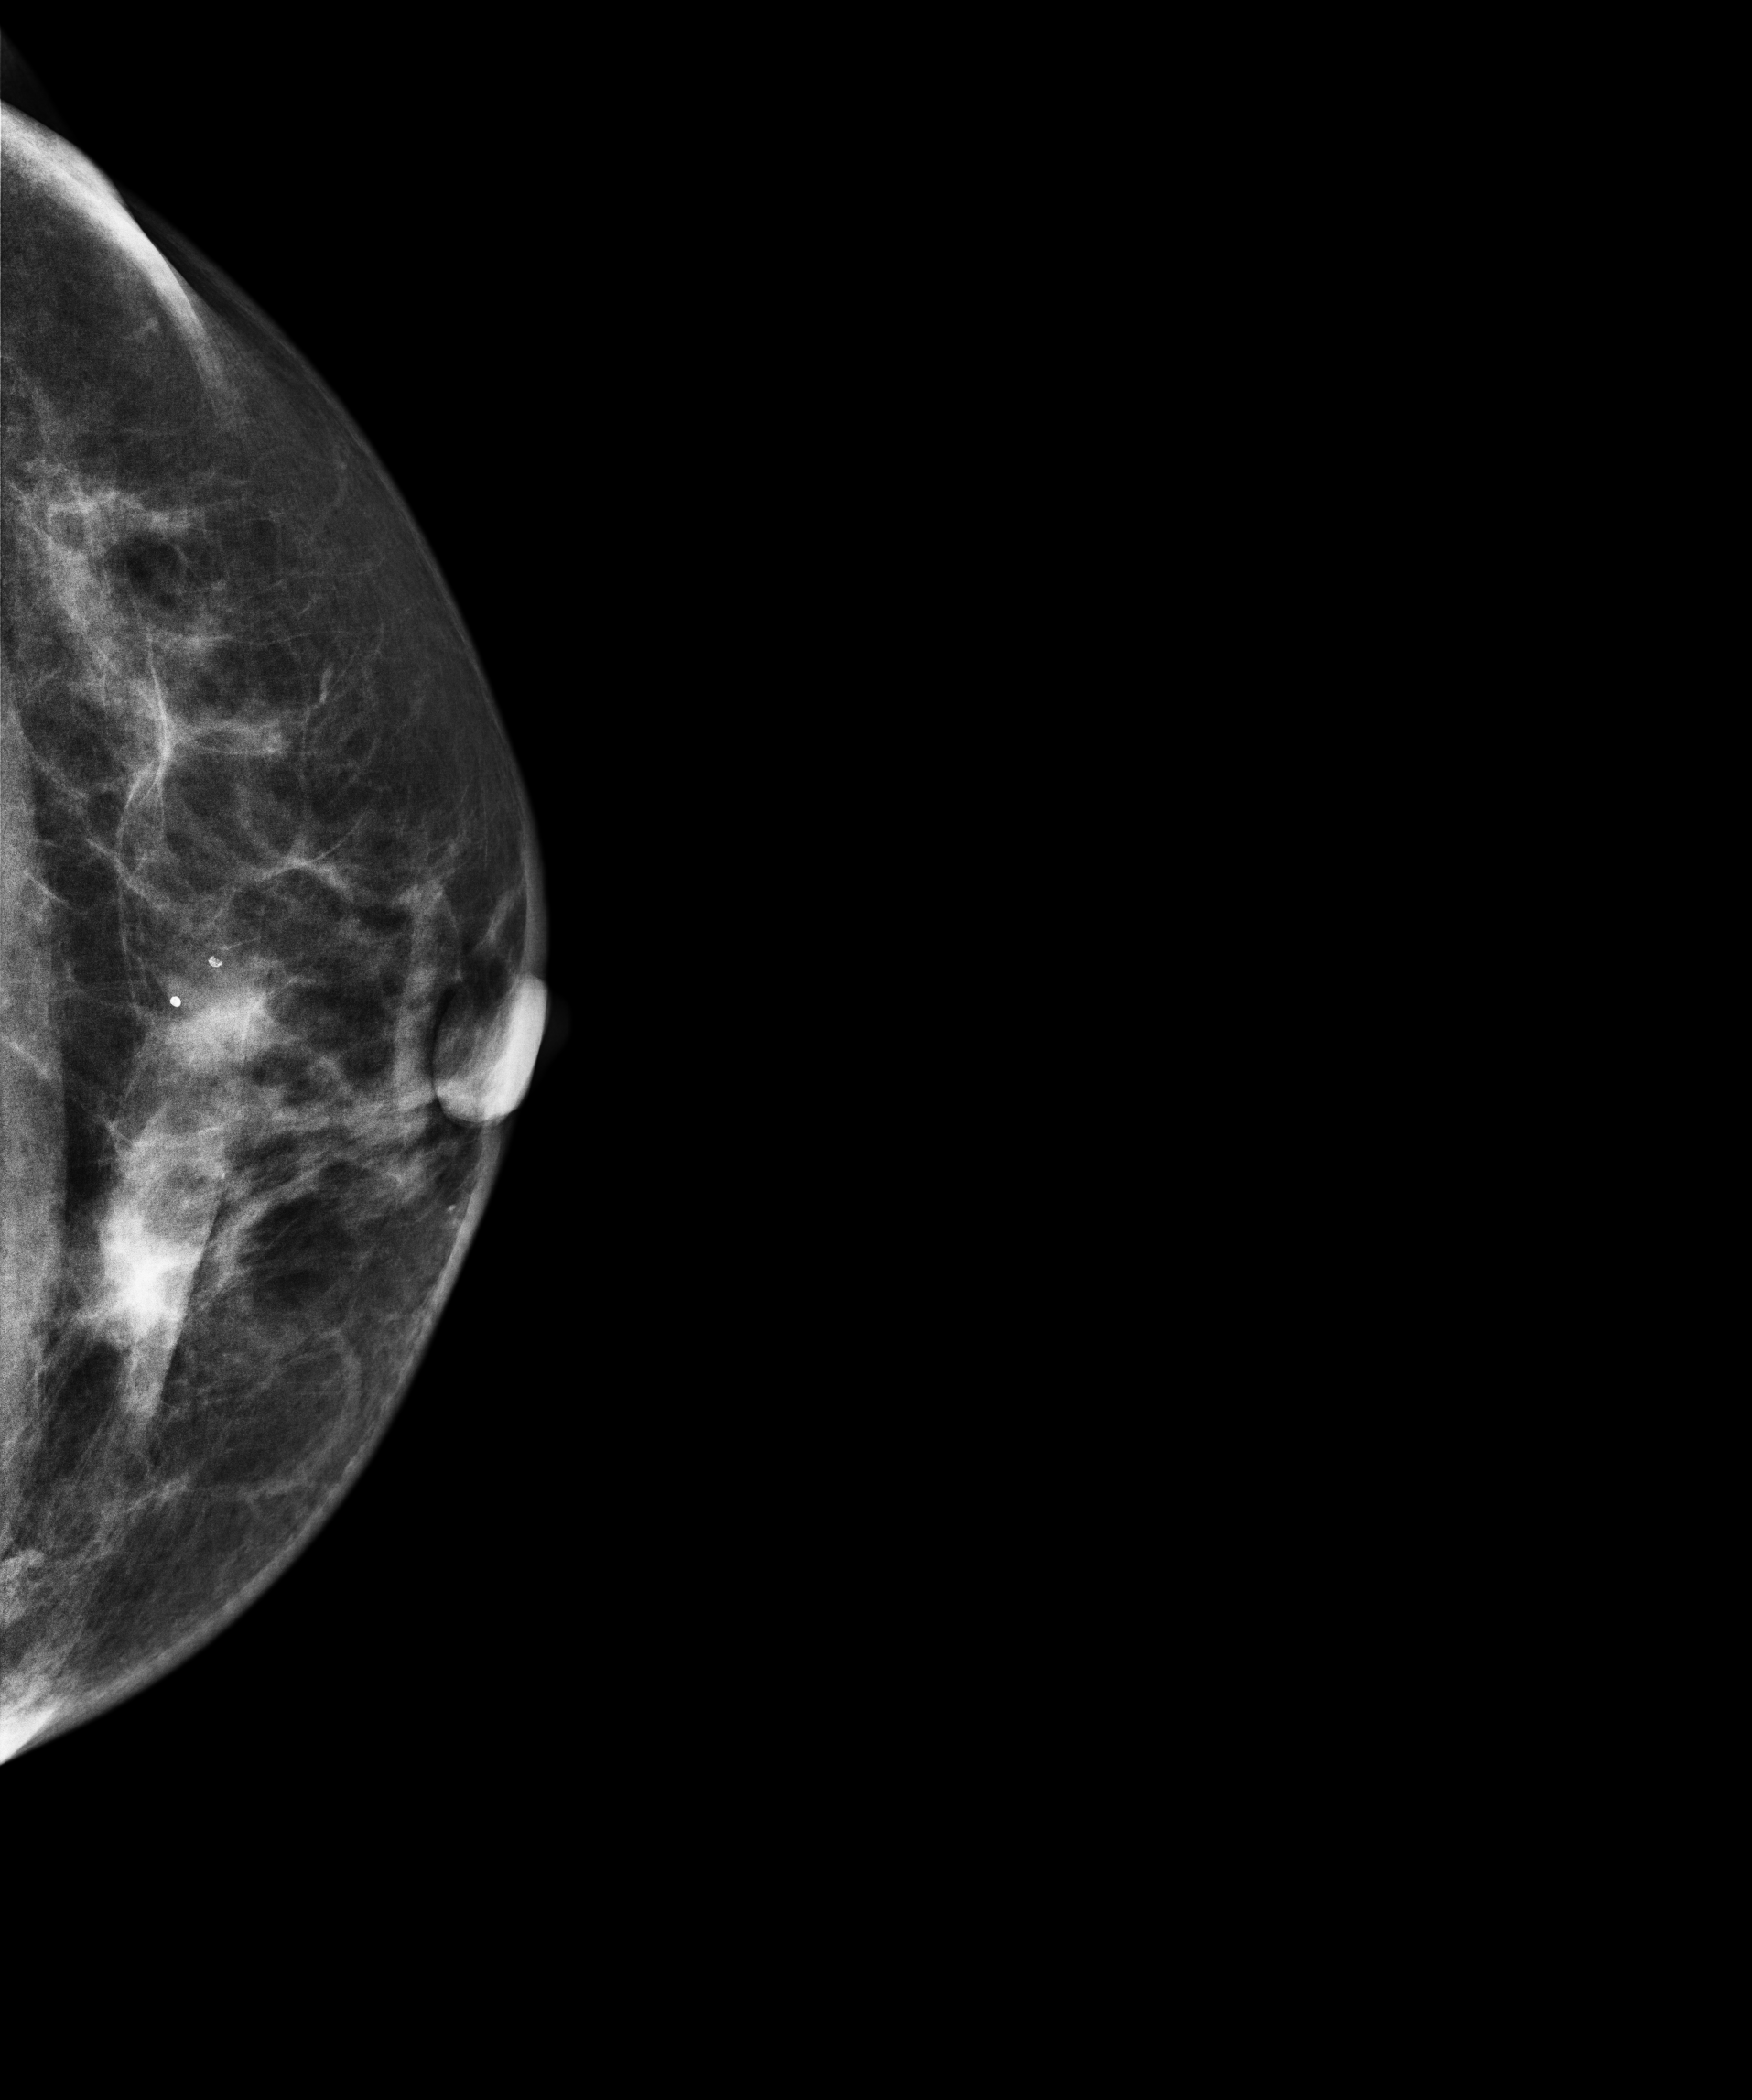
Mammogram — left CC. Patient age 65.
This breast has a mass, biopsy-proven malignant. Molecular subtype: luminal B.